Left-breast mammogram, cranio-caudal. 42-year-old patient.
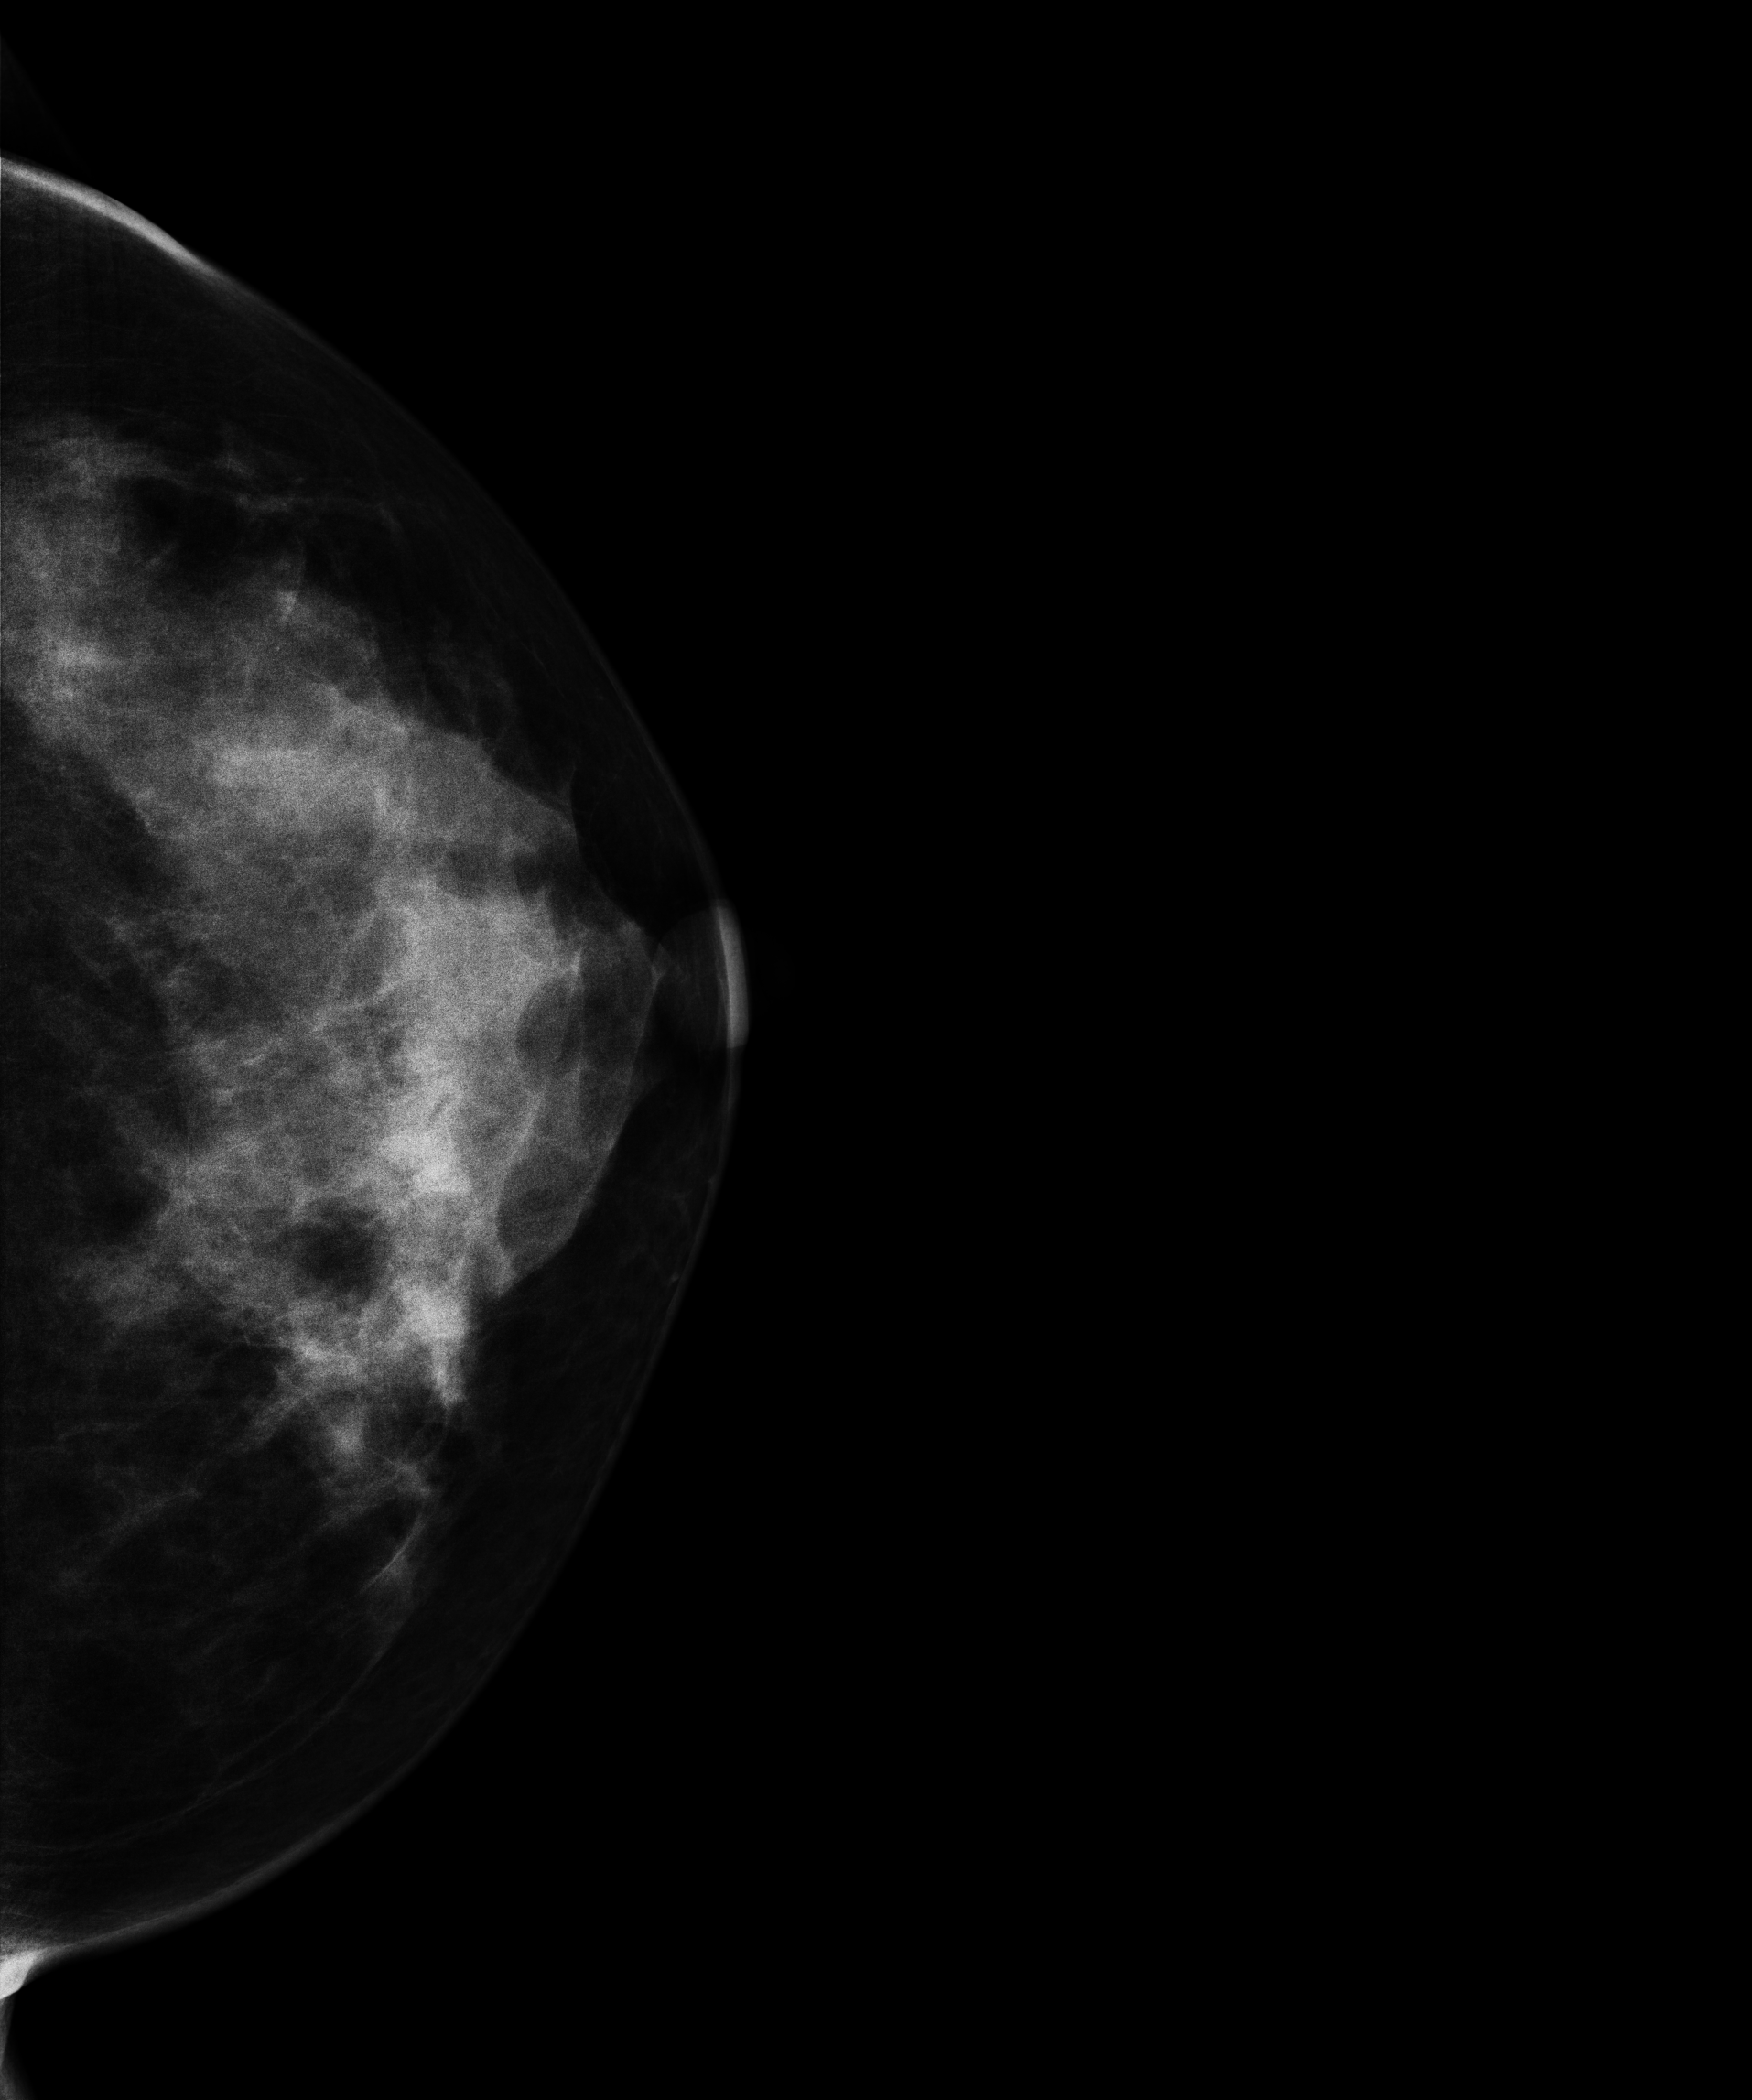
Contralateral breast — no documented abnormality on this side.